CC mammogram of the left breast. Patient age 48.
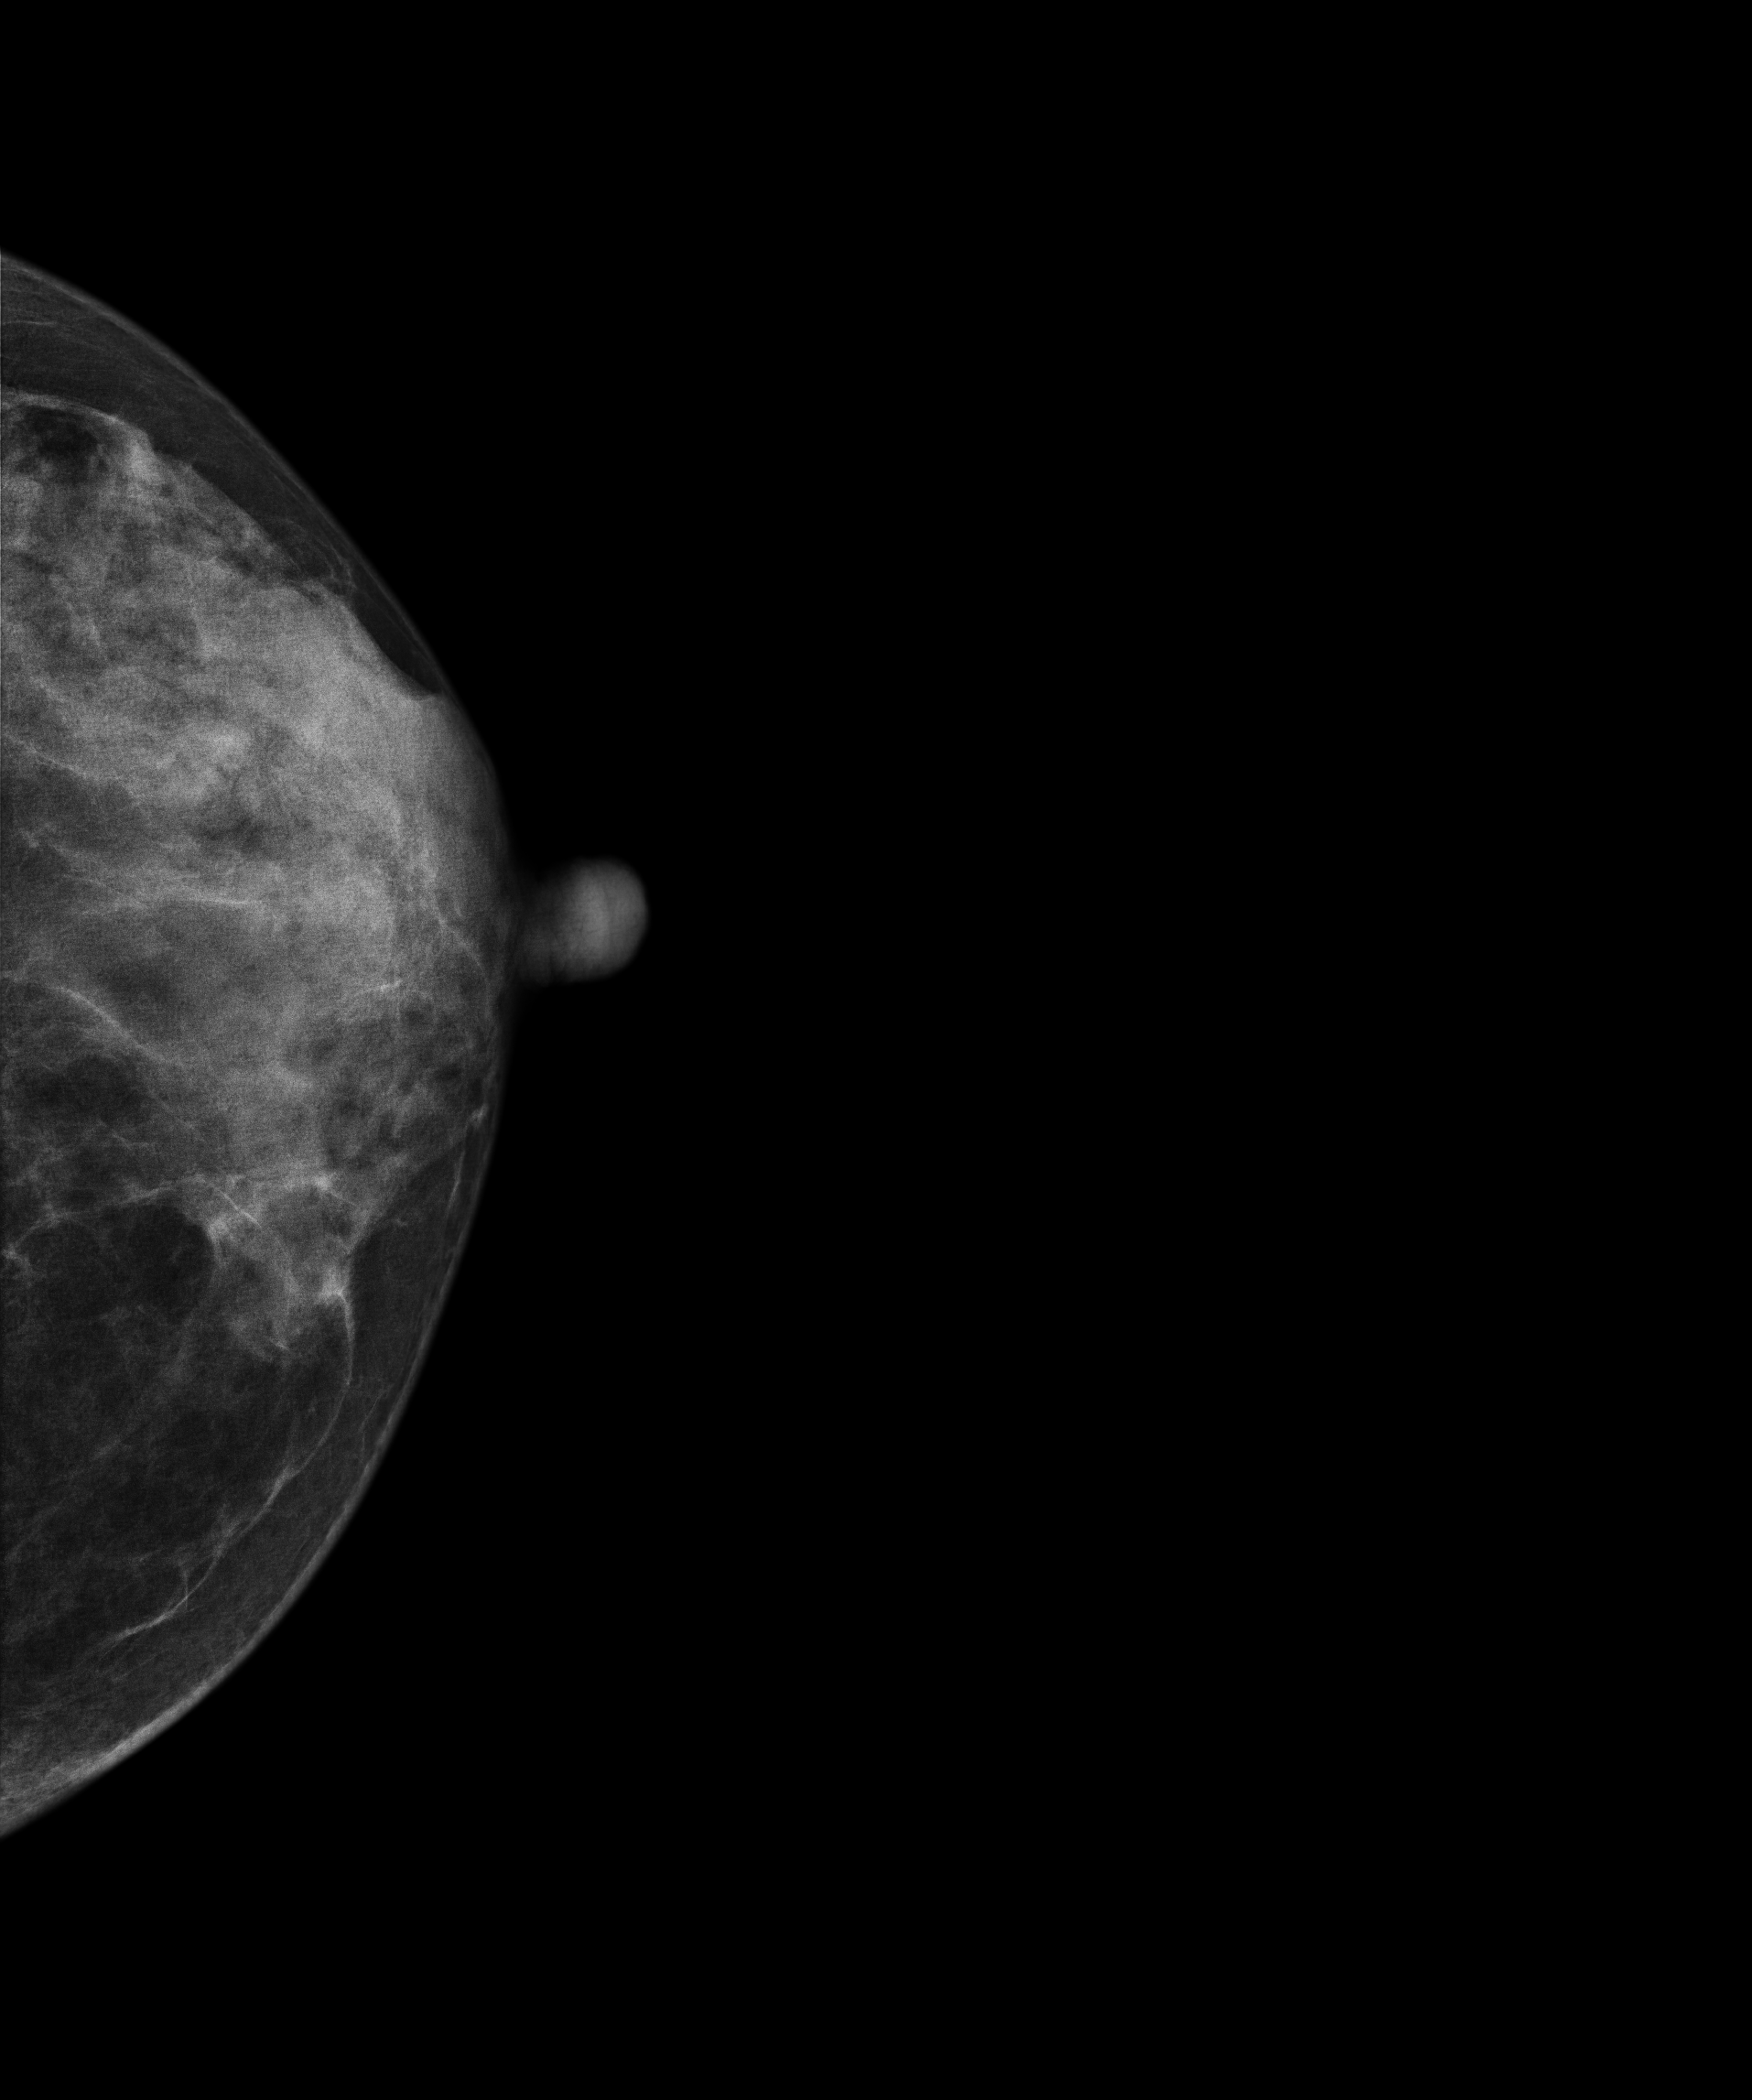
Contralateral breast — no documented abnormality on this side.